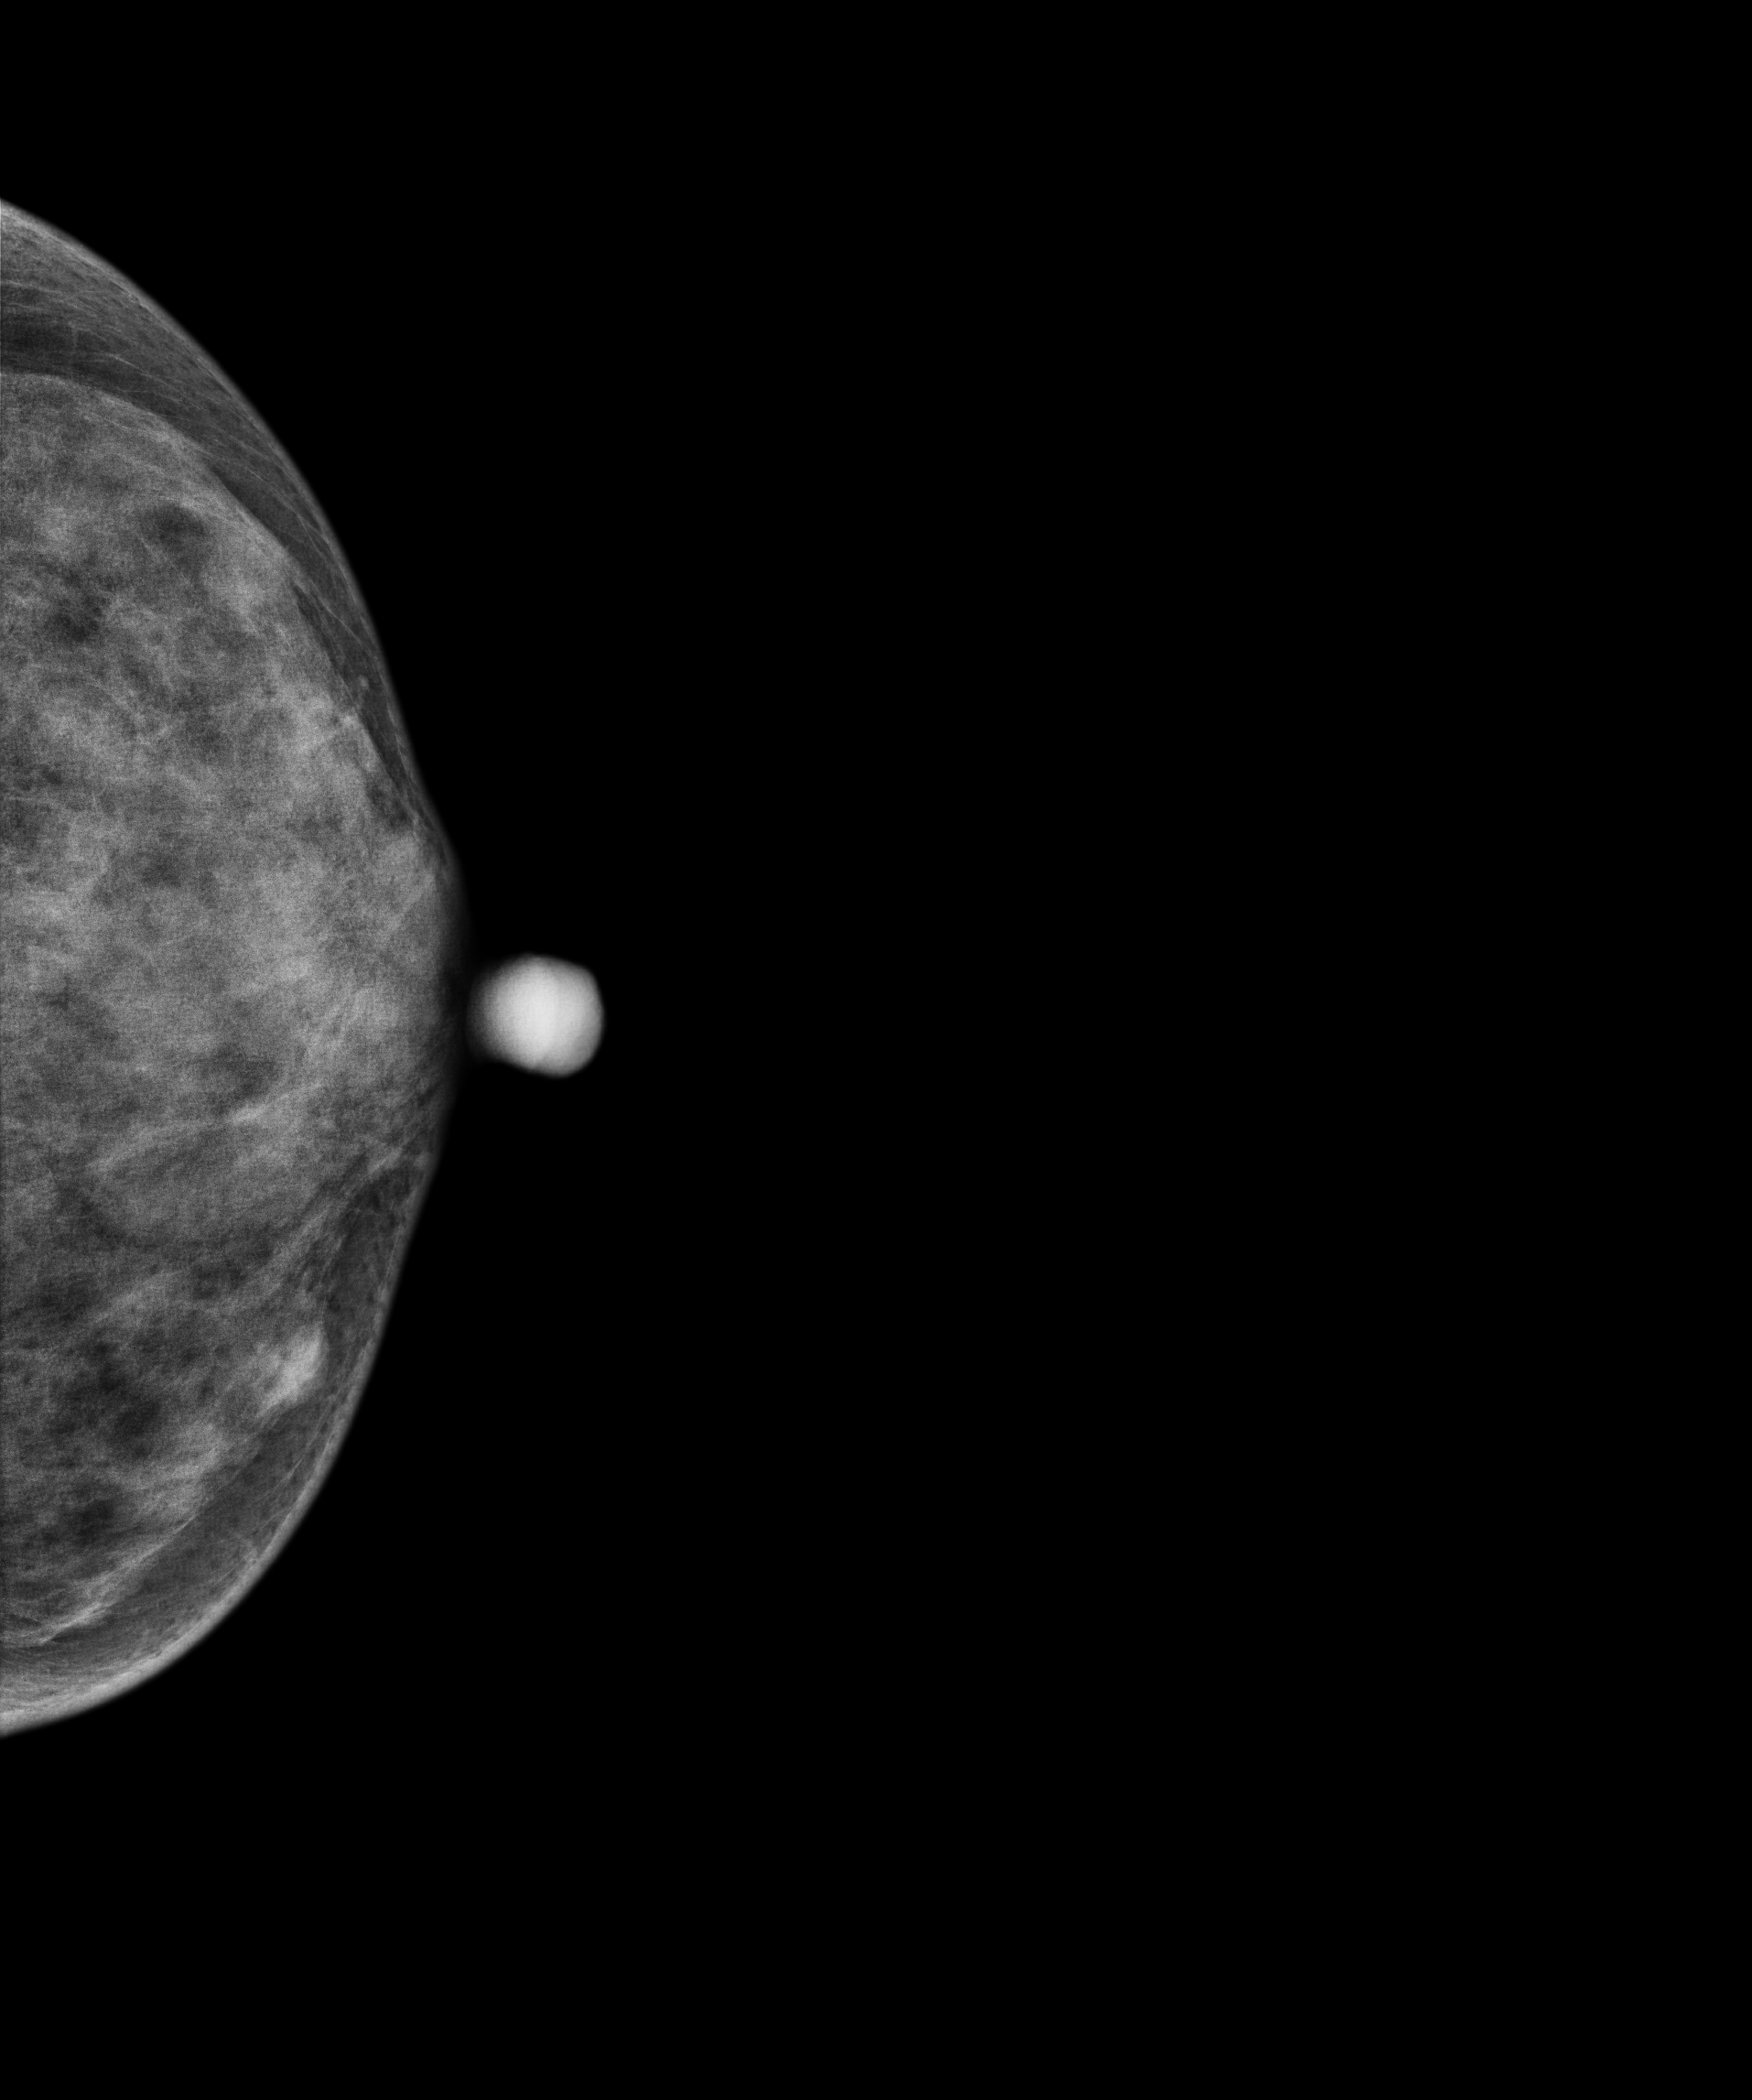
Mammogram, left breast, CC view. 41 y/o patient.
This breast has a mass and calcifications, biopsy-confirmed malignant.